Digital mammography. Right breast, CC projection. Patient age 46.
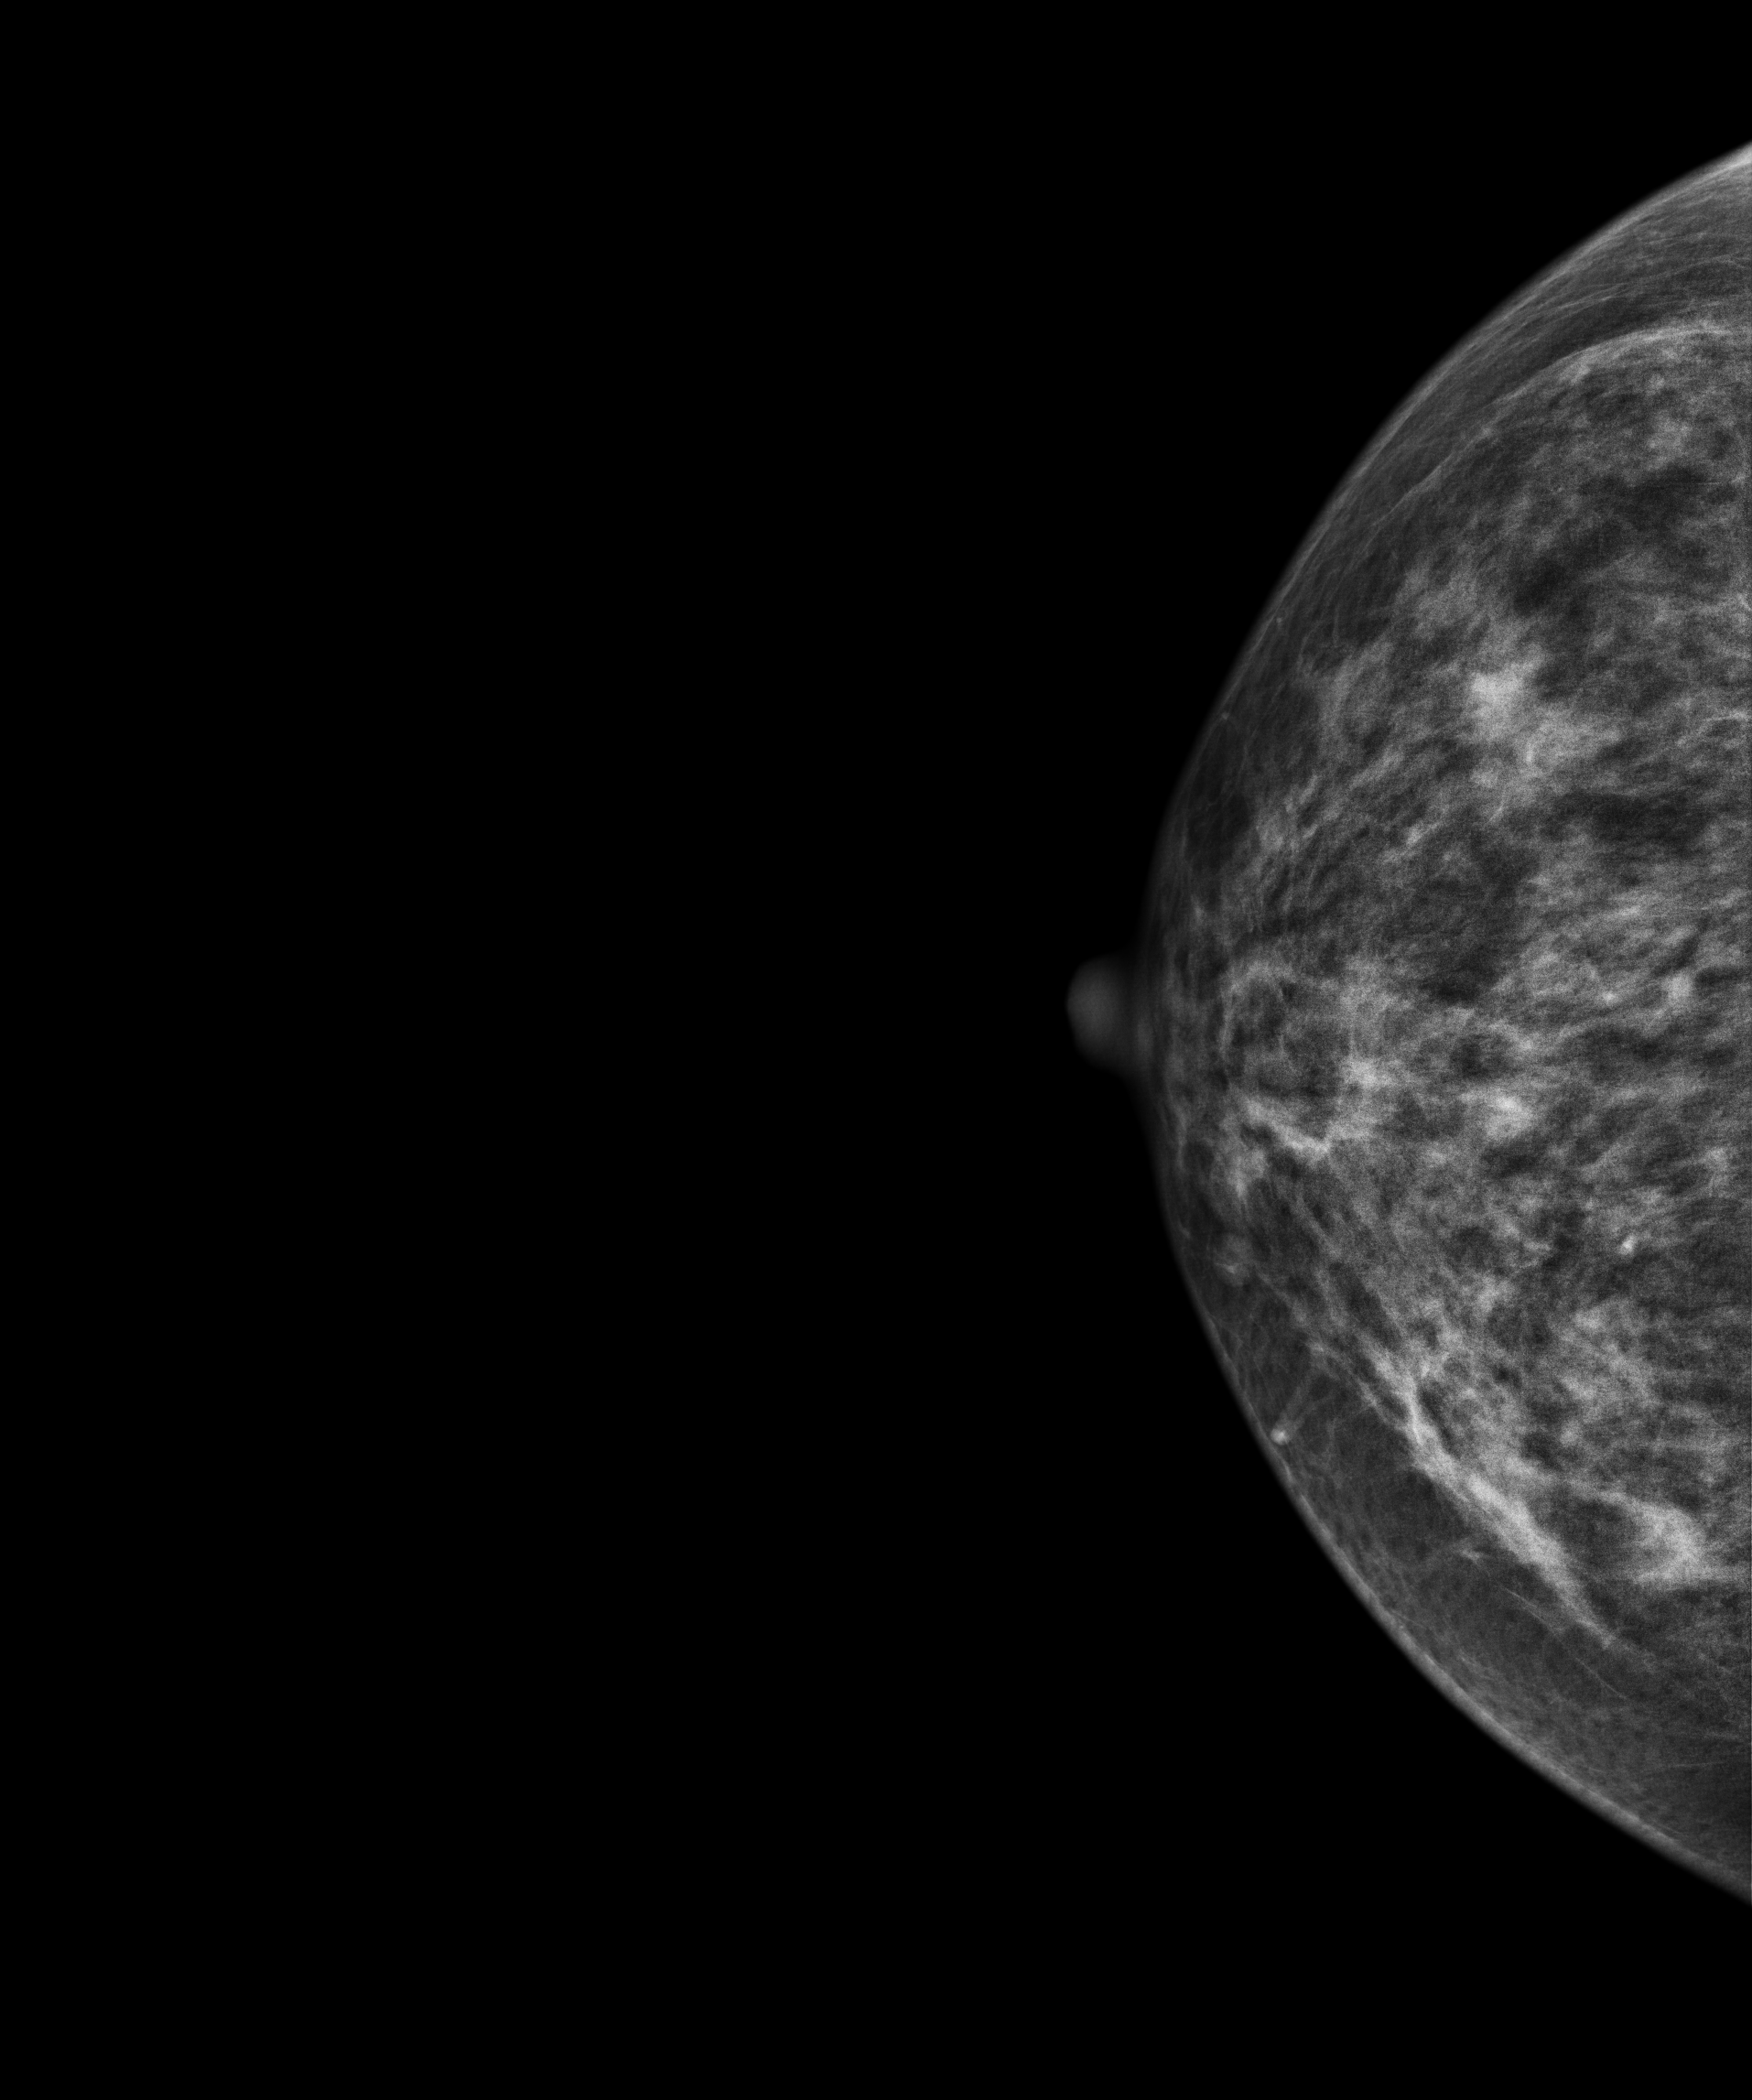
Contralateral breast — no documented abnormality on this side.